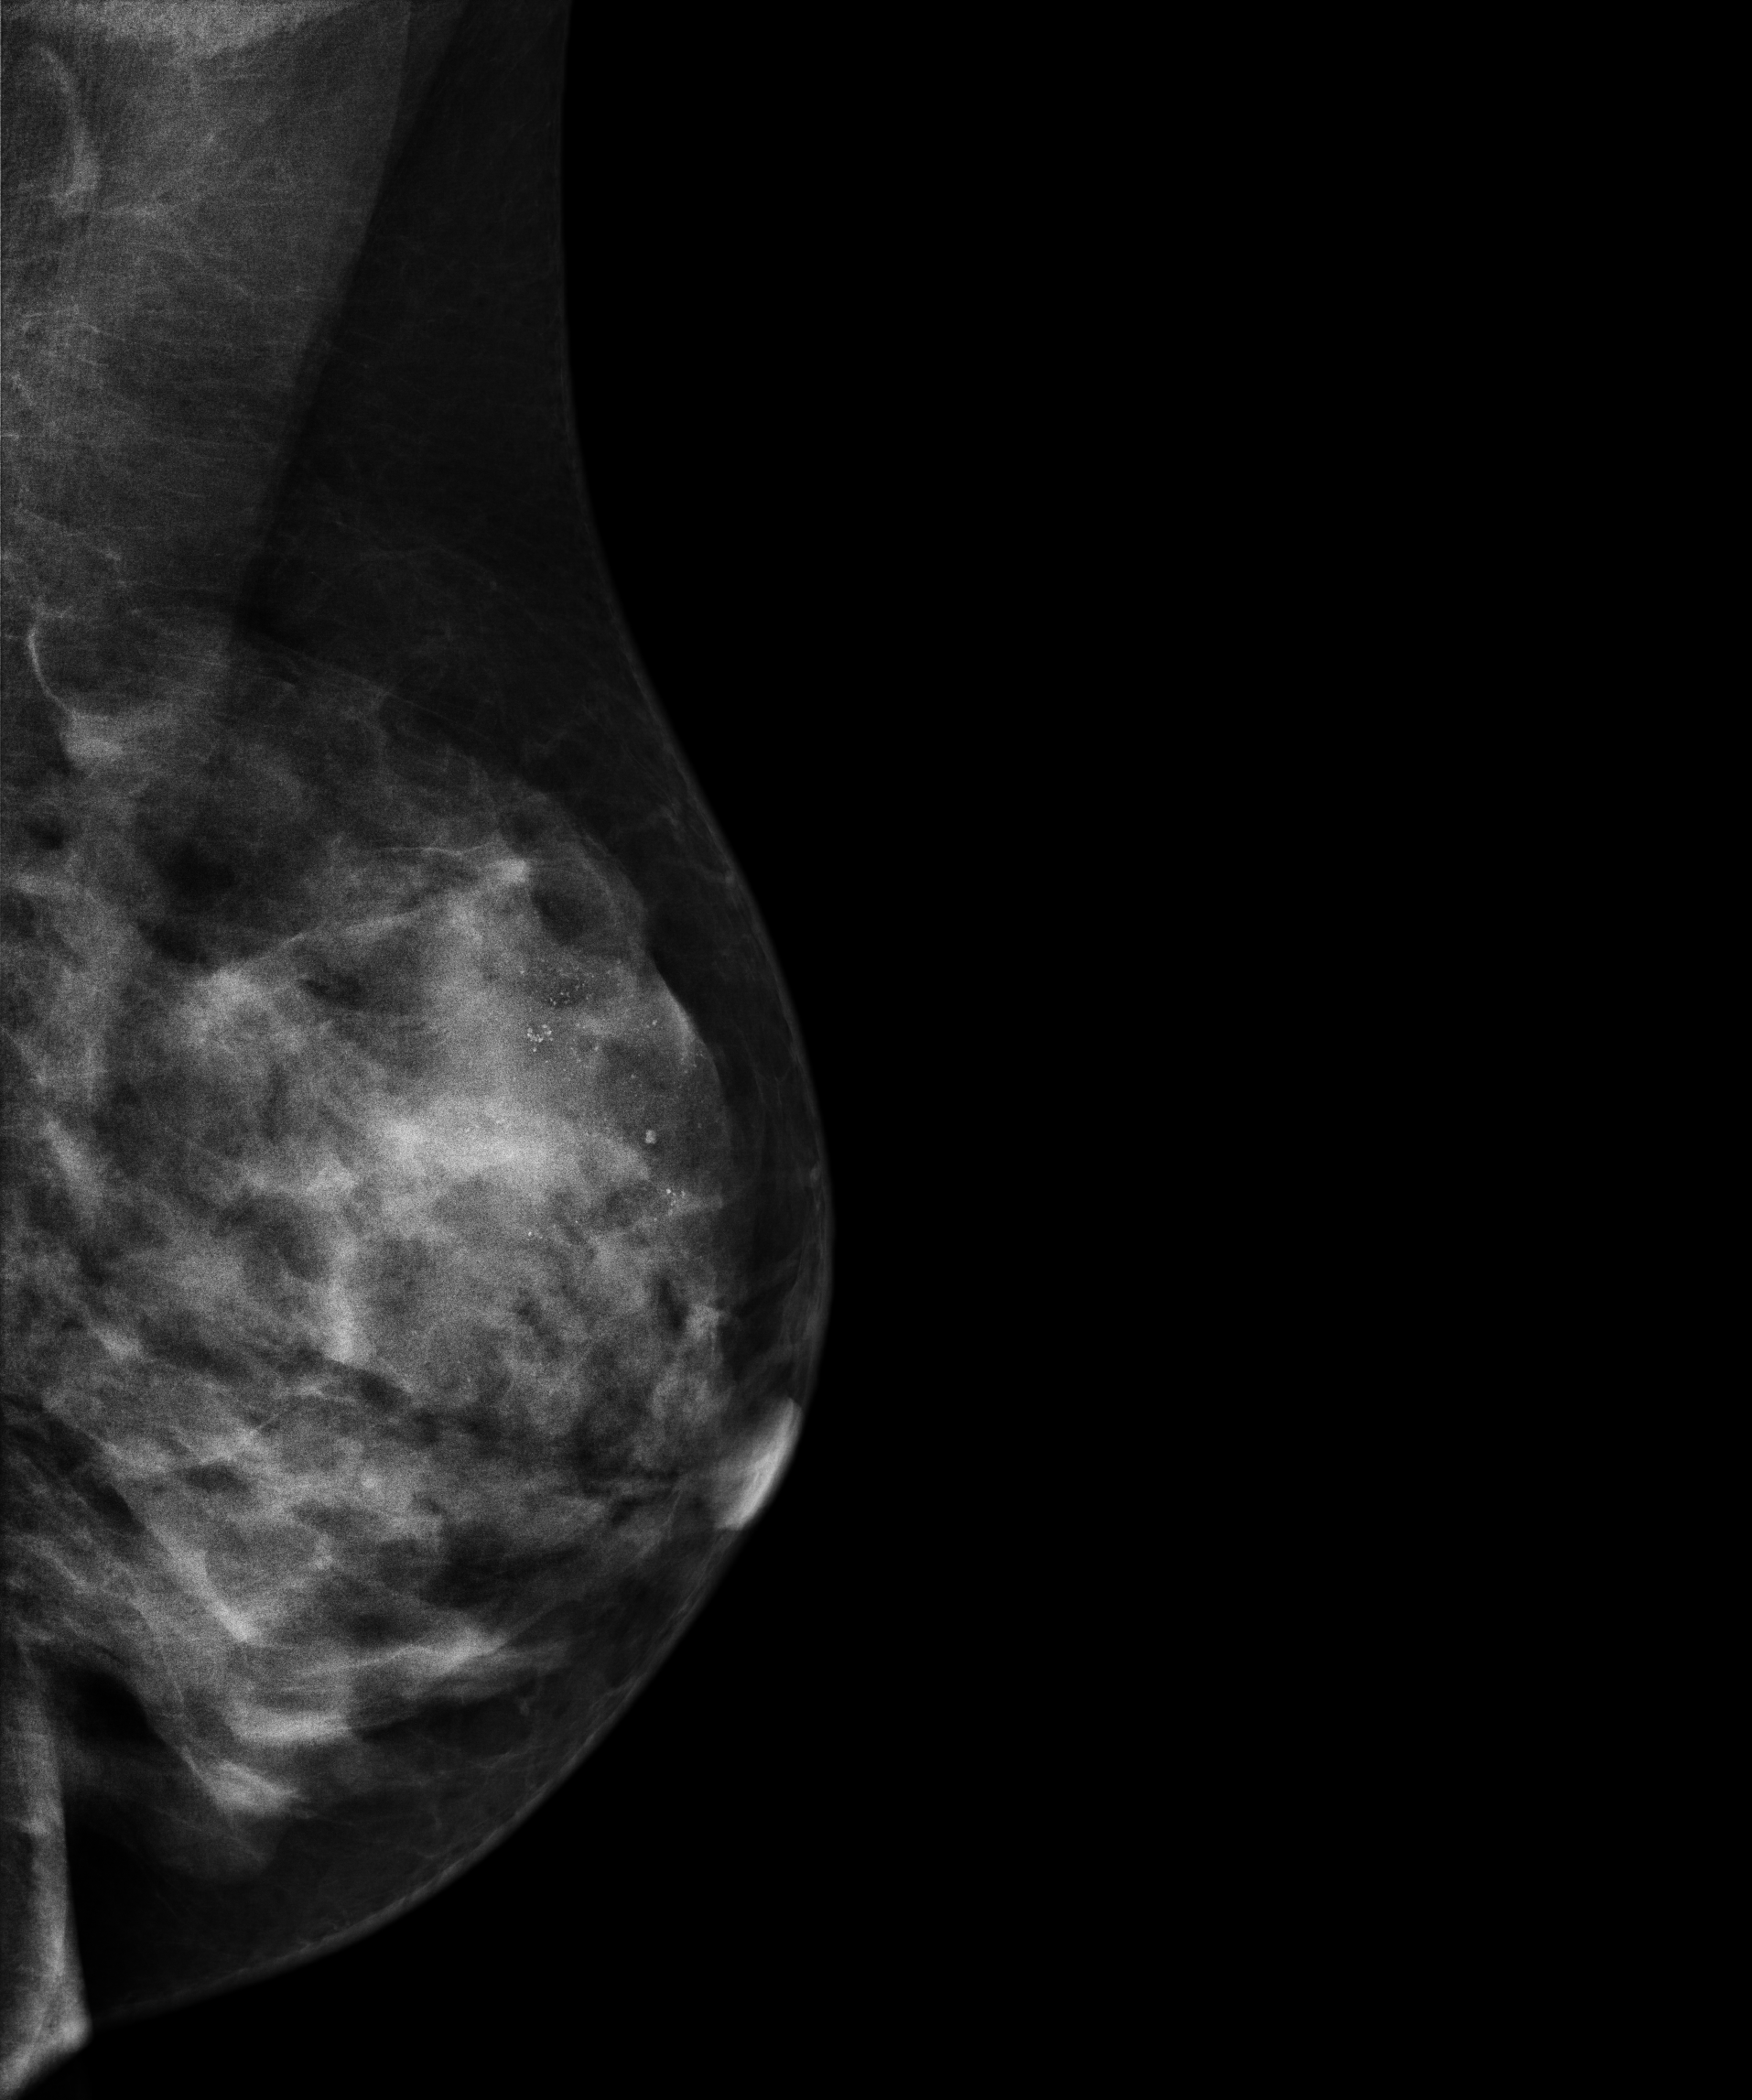
Digital mammography. Left breast, medio-lateral oblique projection. 43 y/o patient.
This breast has calcifications, histologically confirmed malignant.